Digital mammography. Right breast, medio-lateral oblique projection. Patient age 32.
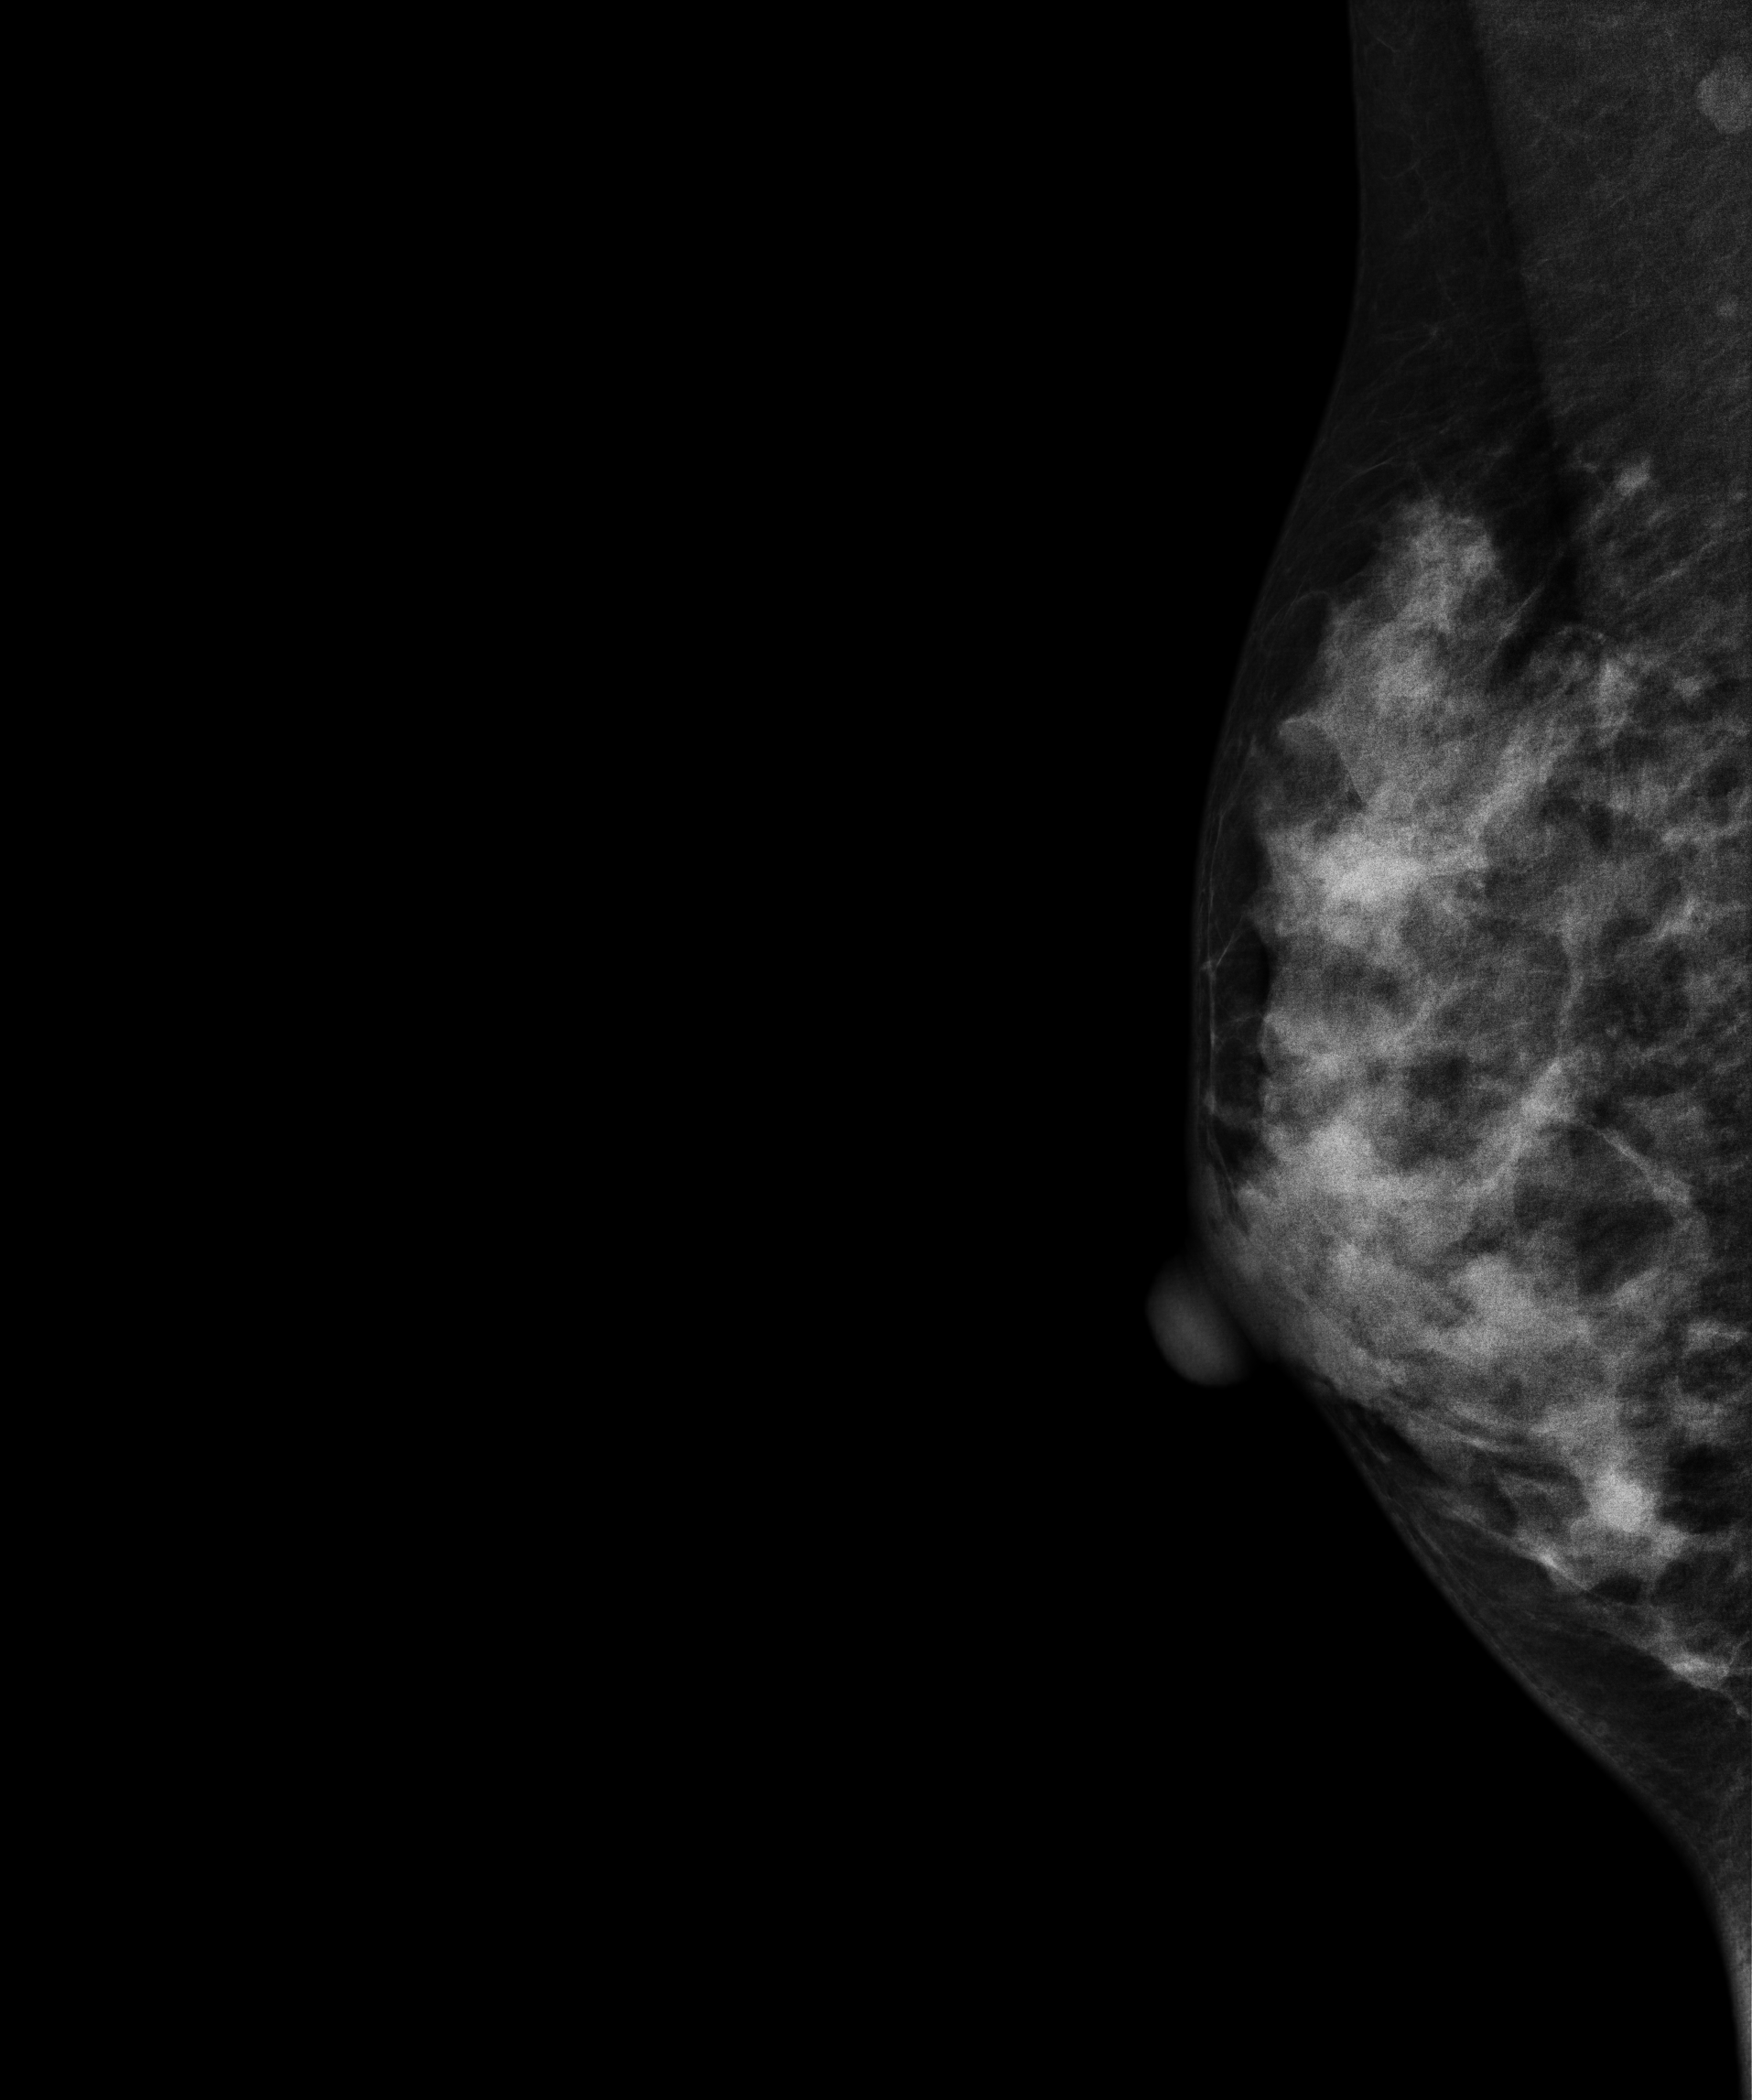
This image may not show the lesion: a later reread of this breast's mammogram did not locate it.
This breast has a mass, biopsy-confirmed malignant.